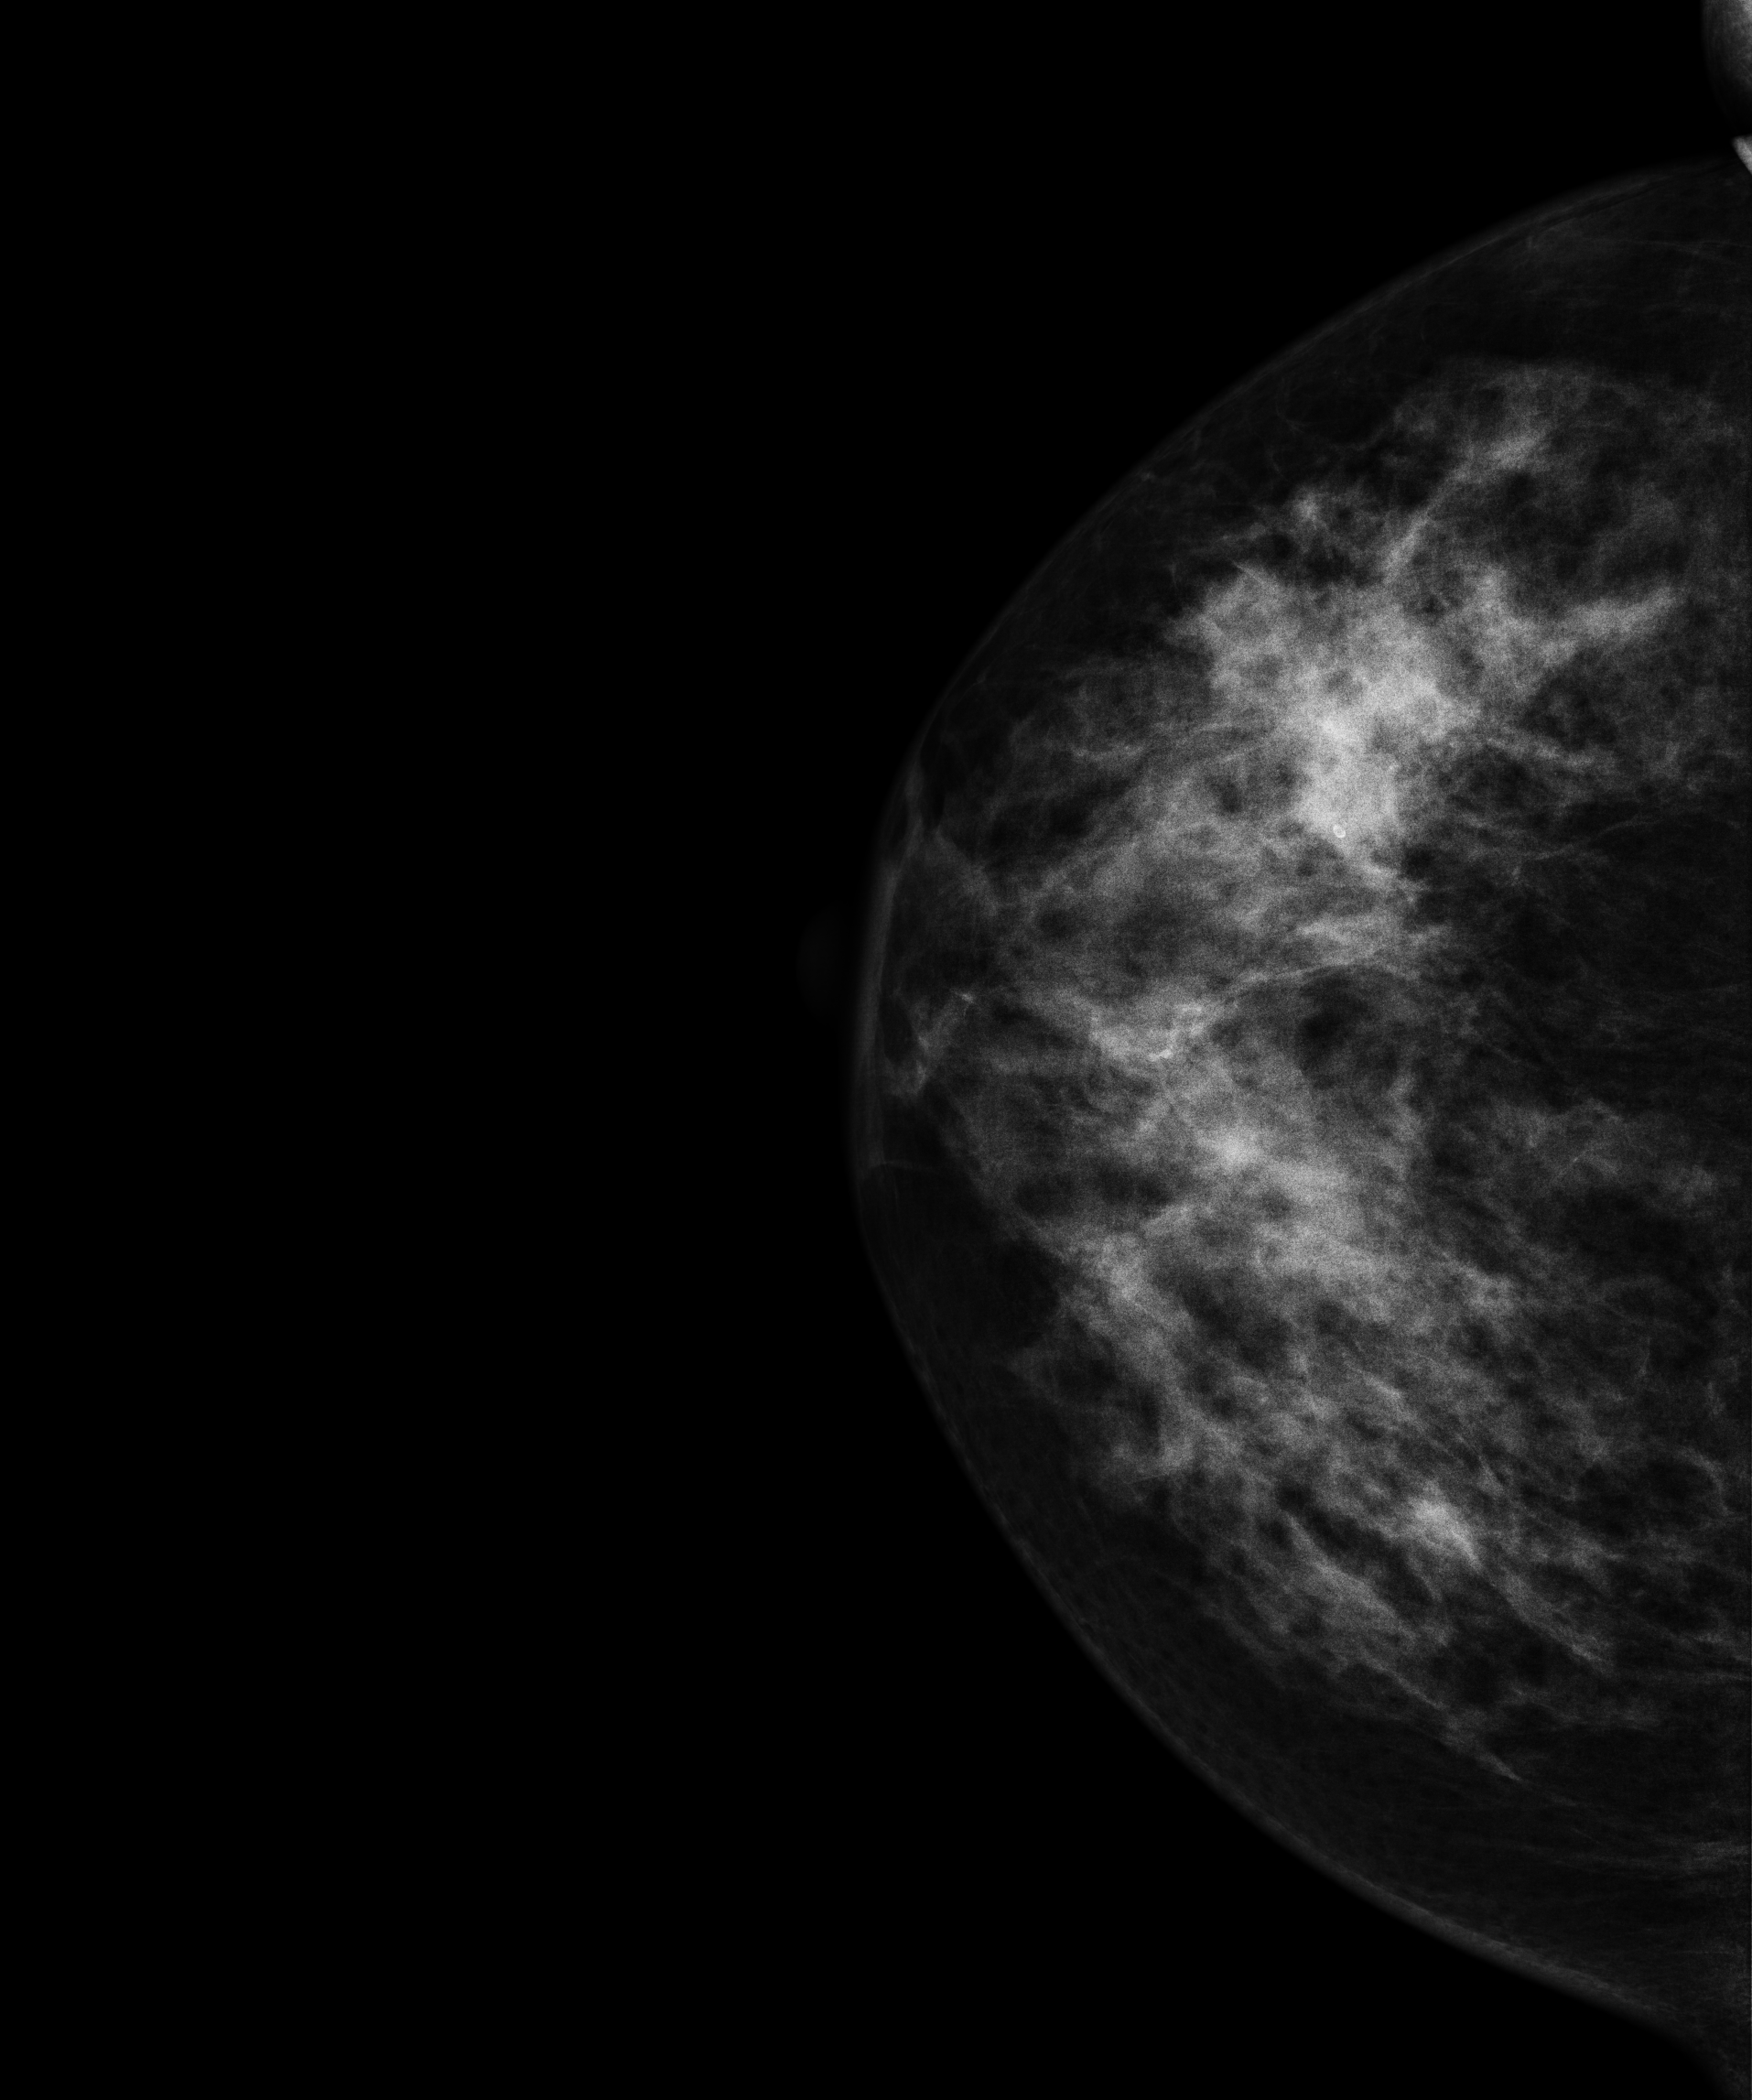
Mammogram, right breast, cranio-caudal view. 55-year-old patient.
This breast has a mass, pathology-confirmed malignant. Molecular subtype: HER2-enriched.